Right-breast mammogram, cranio-caudal. 45-year-old patient.
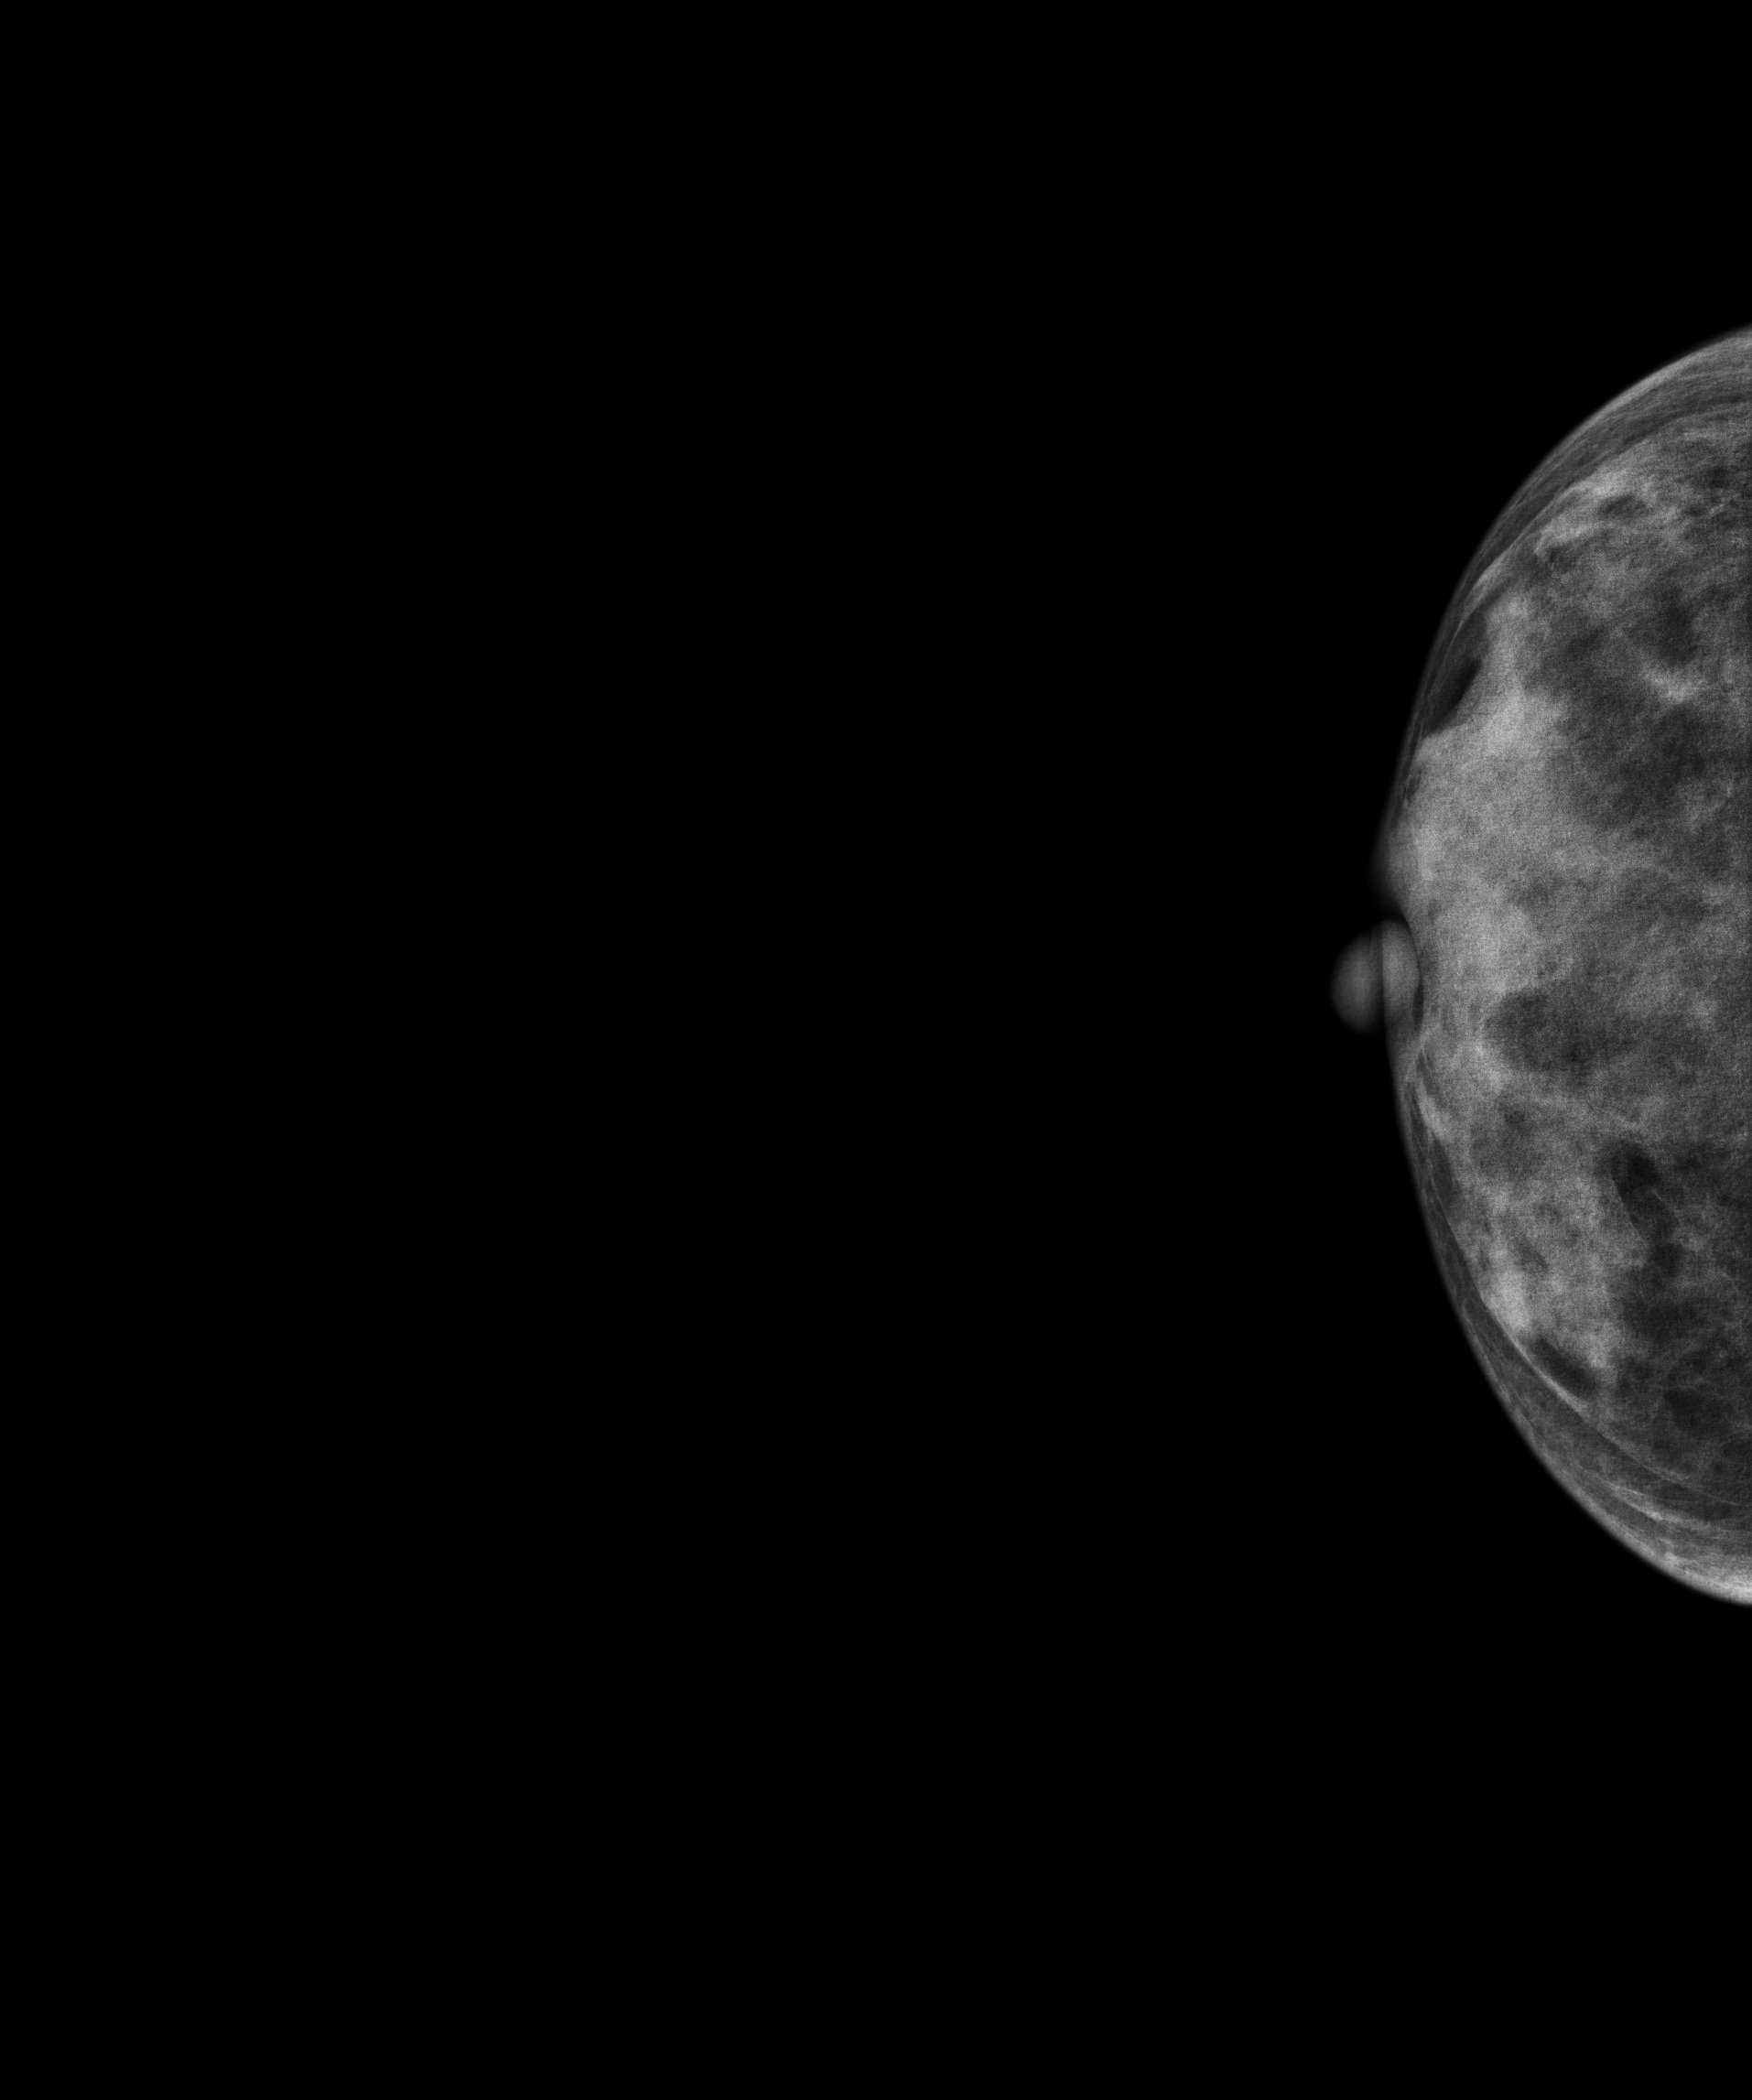
Contralateral breast — no documented abnormality on this side.